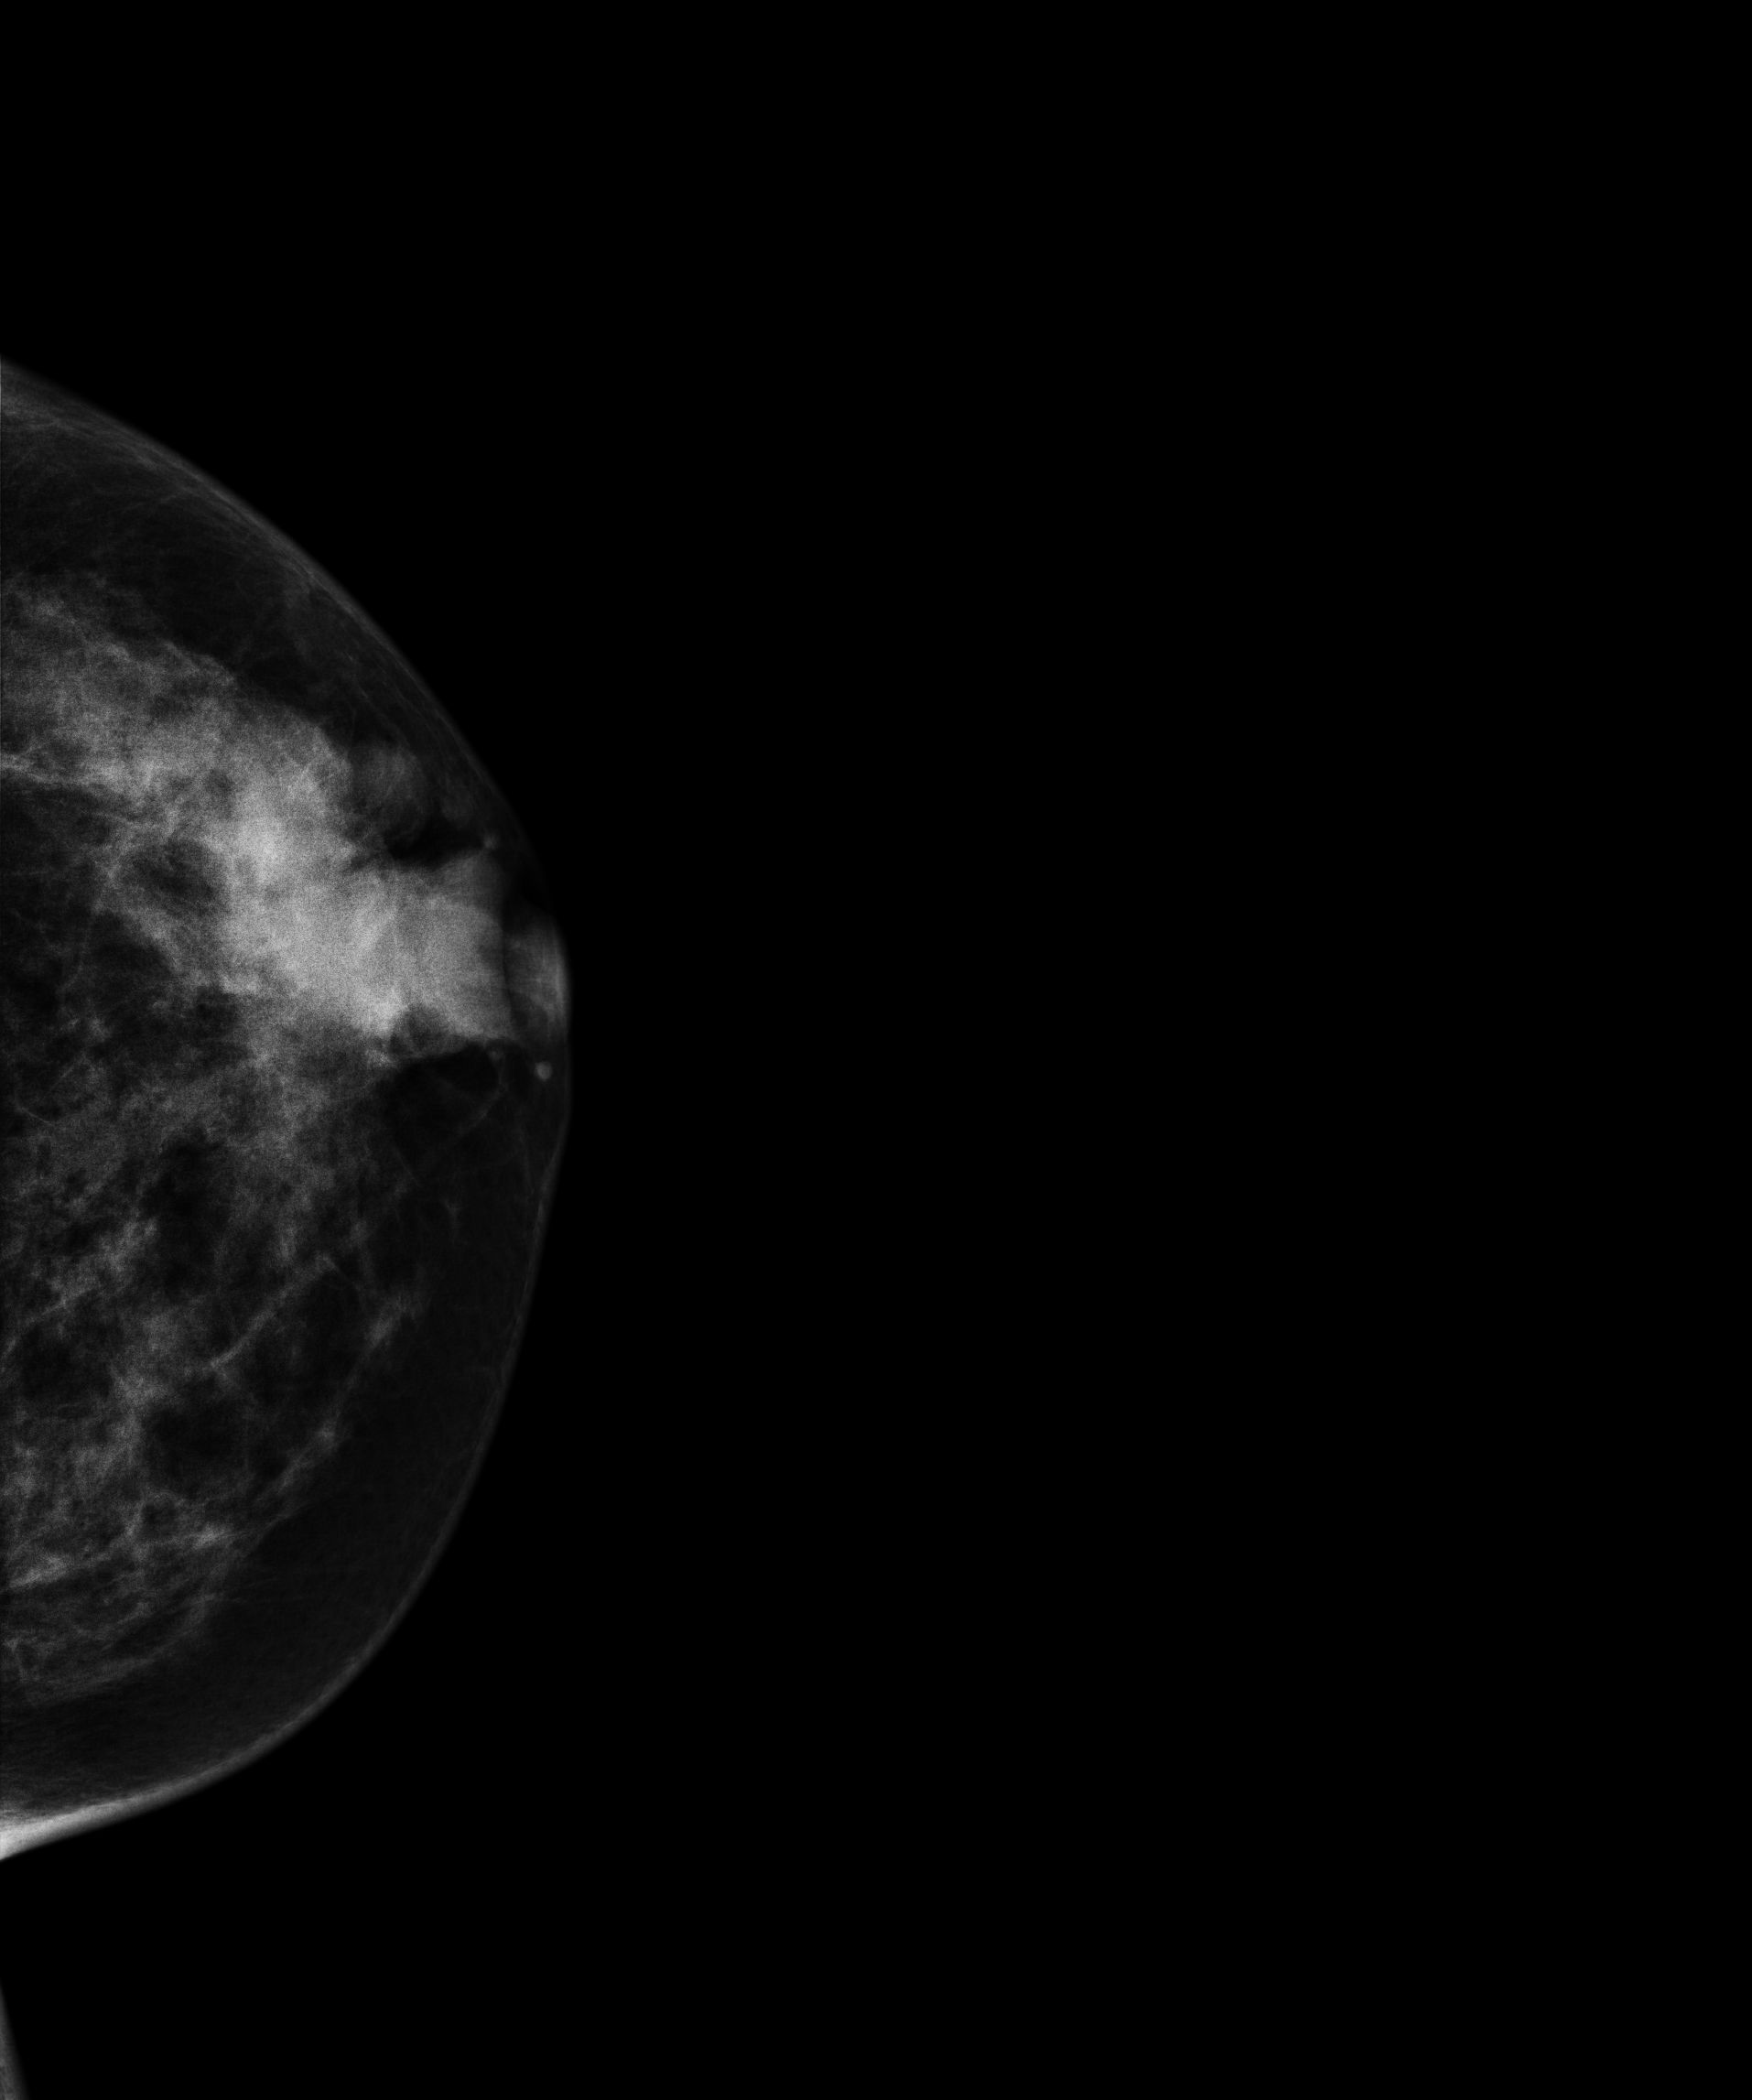
Digital mammography. Left breast, CC projection. 37-year-old patient.
This breast has a mass, biopsy-proven malignant.